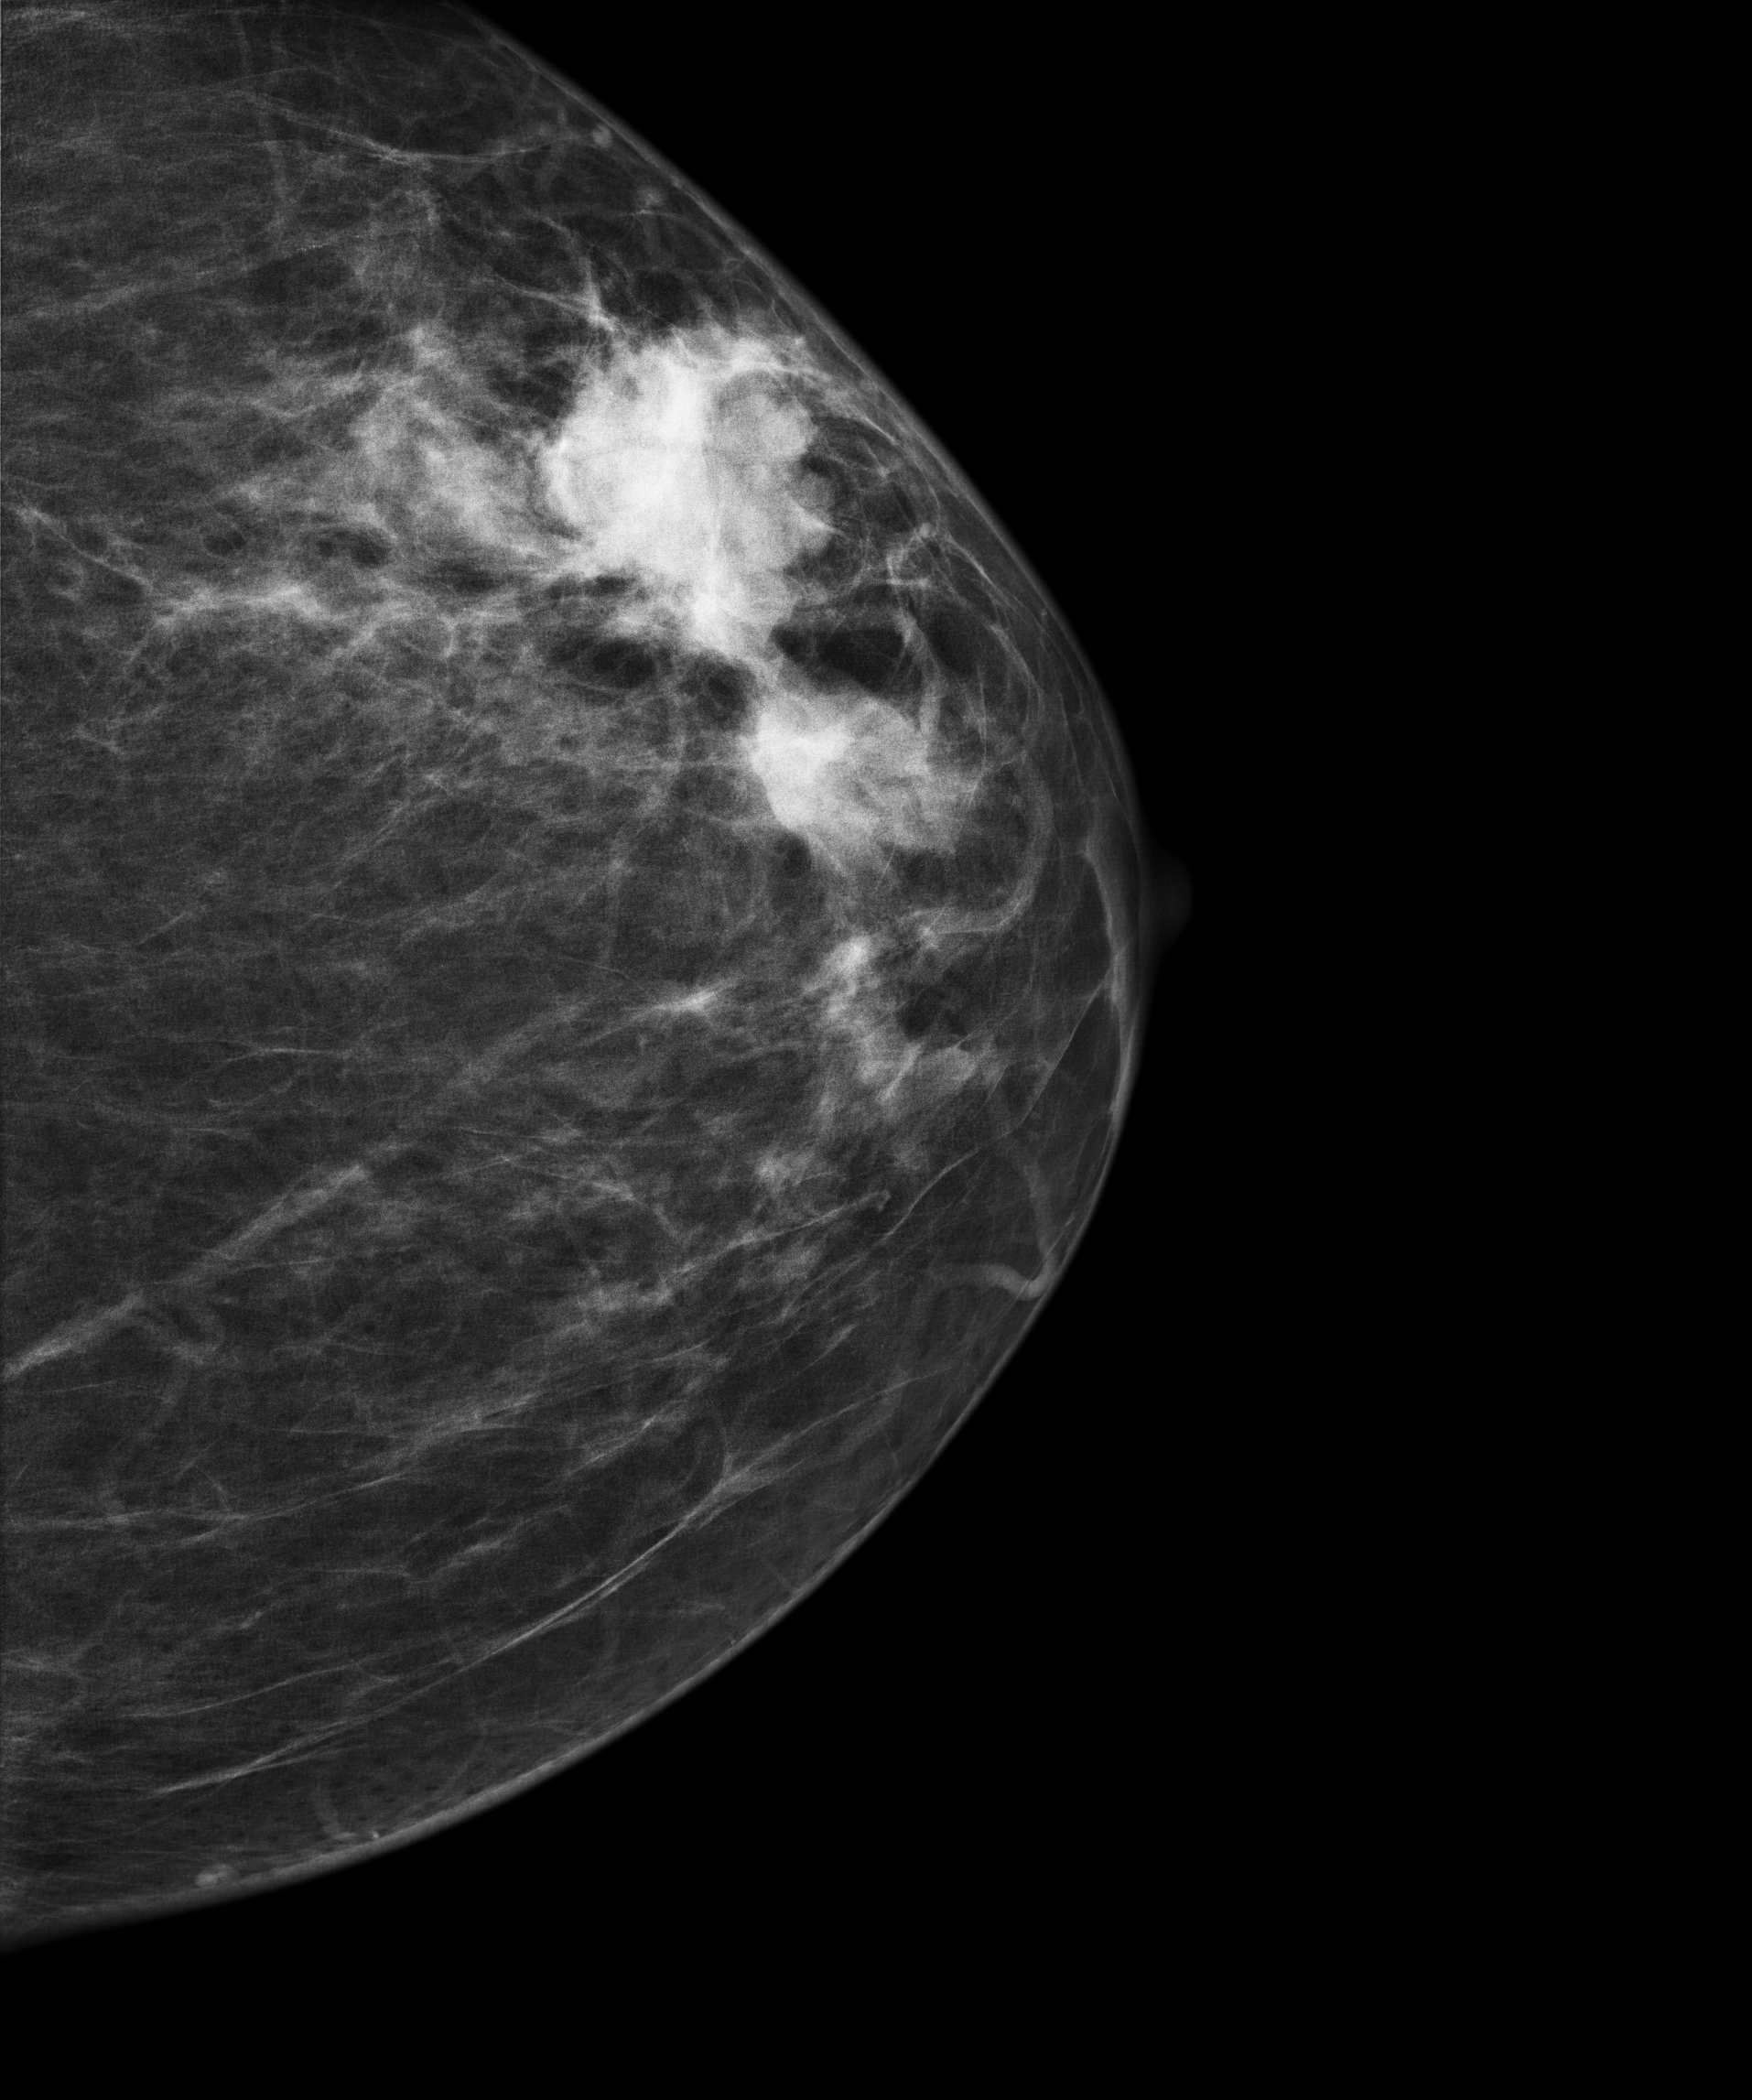
Mammogram — left CC. 53-year-old patient.
This breast has a mass, biopsy-proven malignant.